Right-breast mammogram, cranio-caudal. Patient age 35.
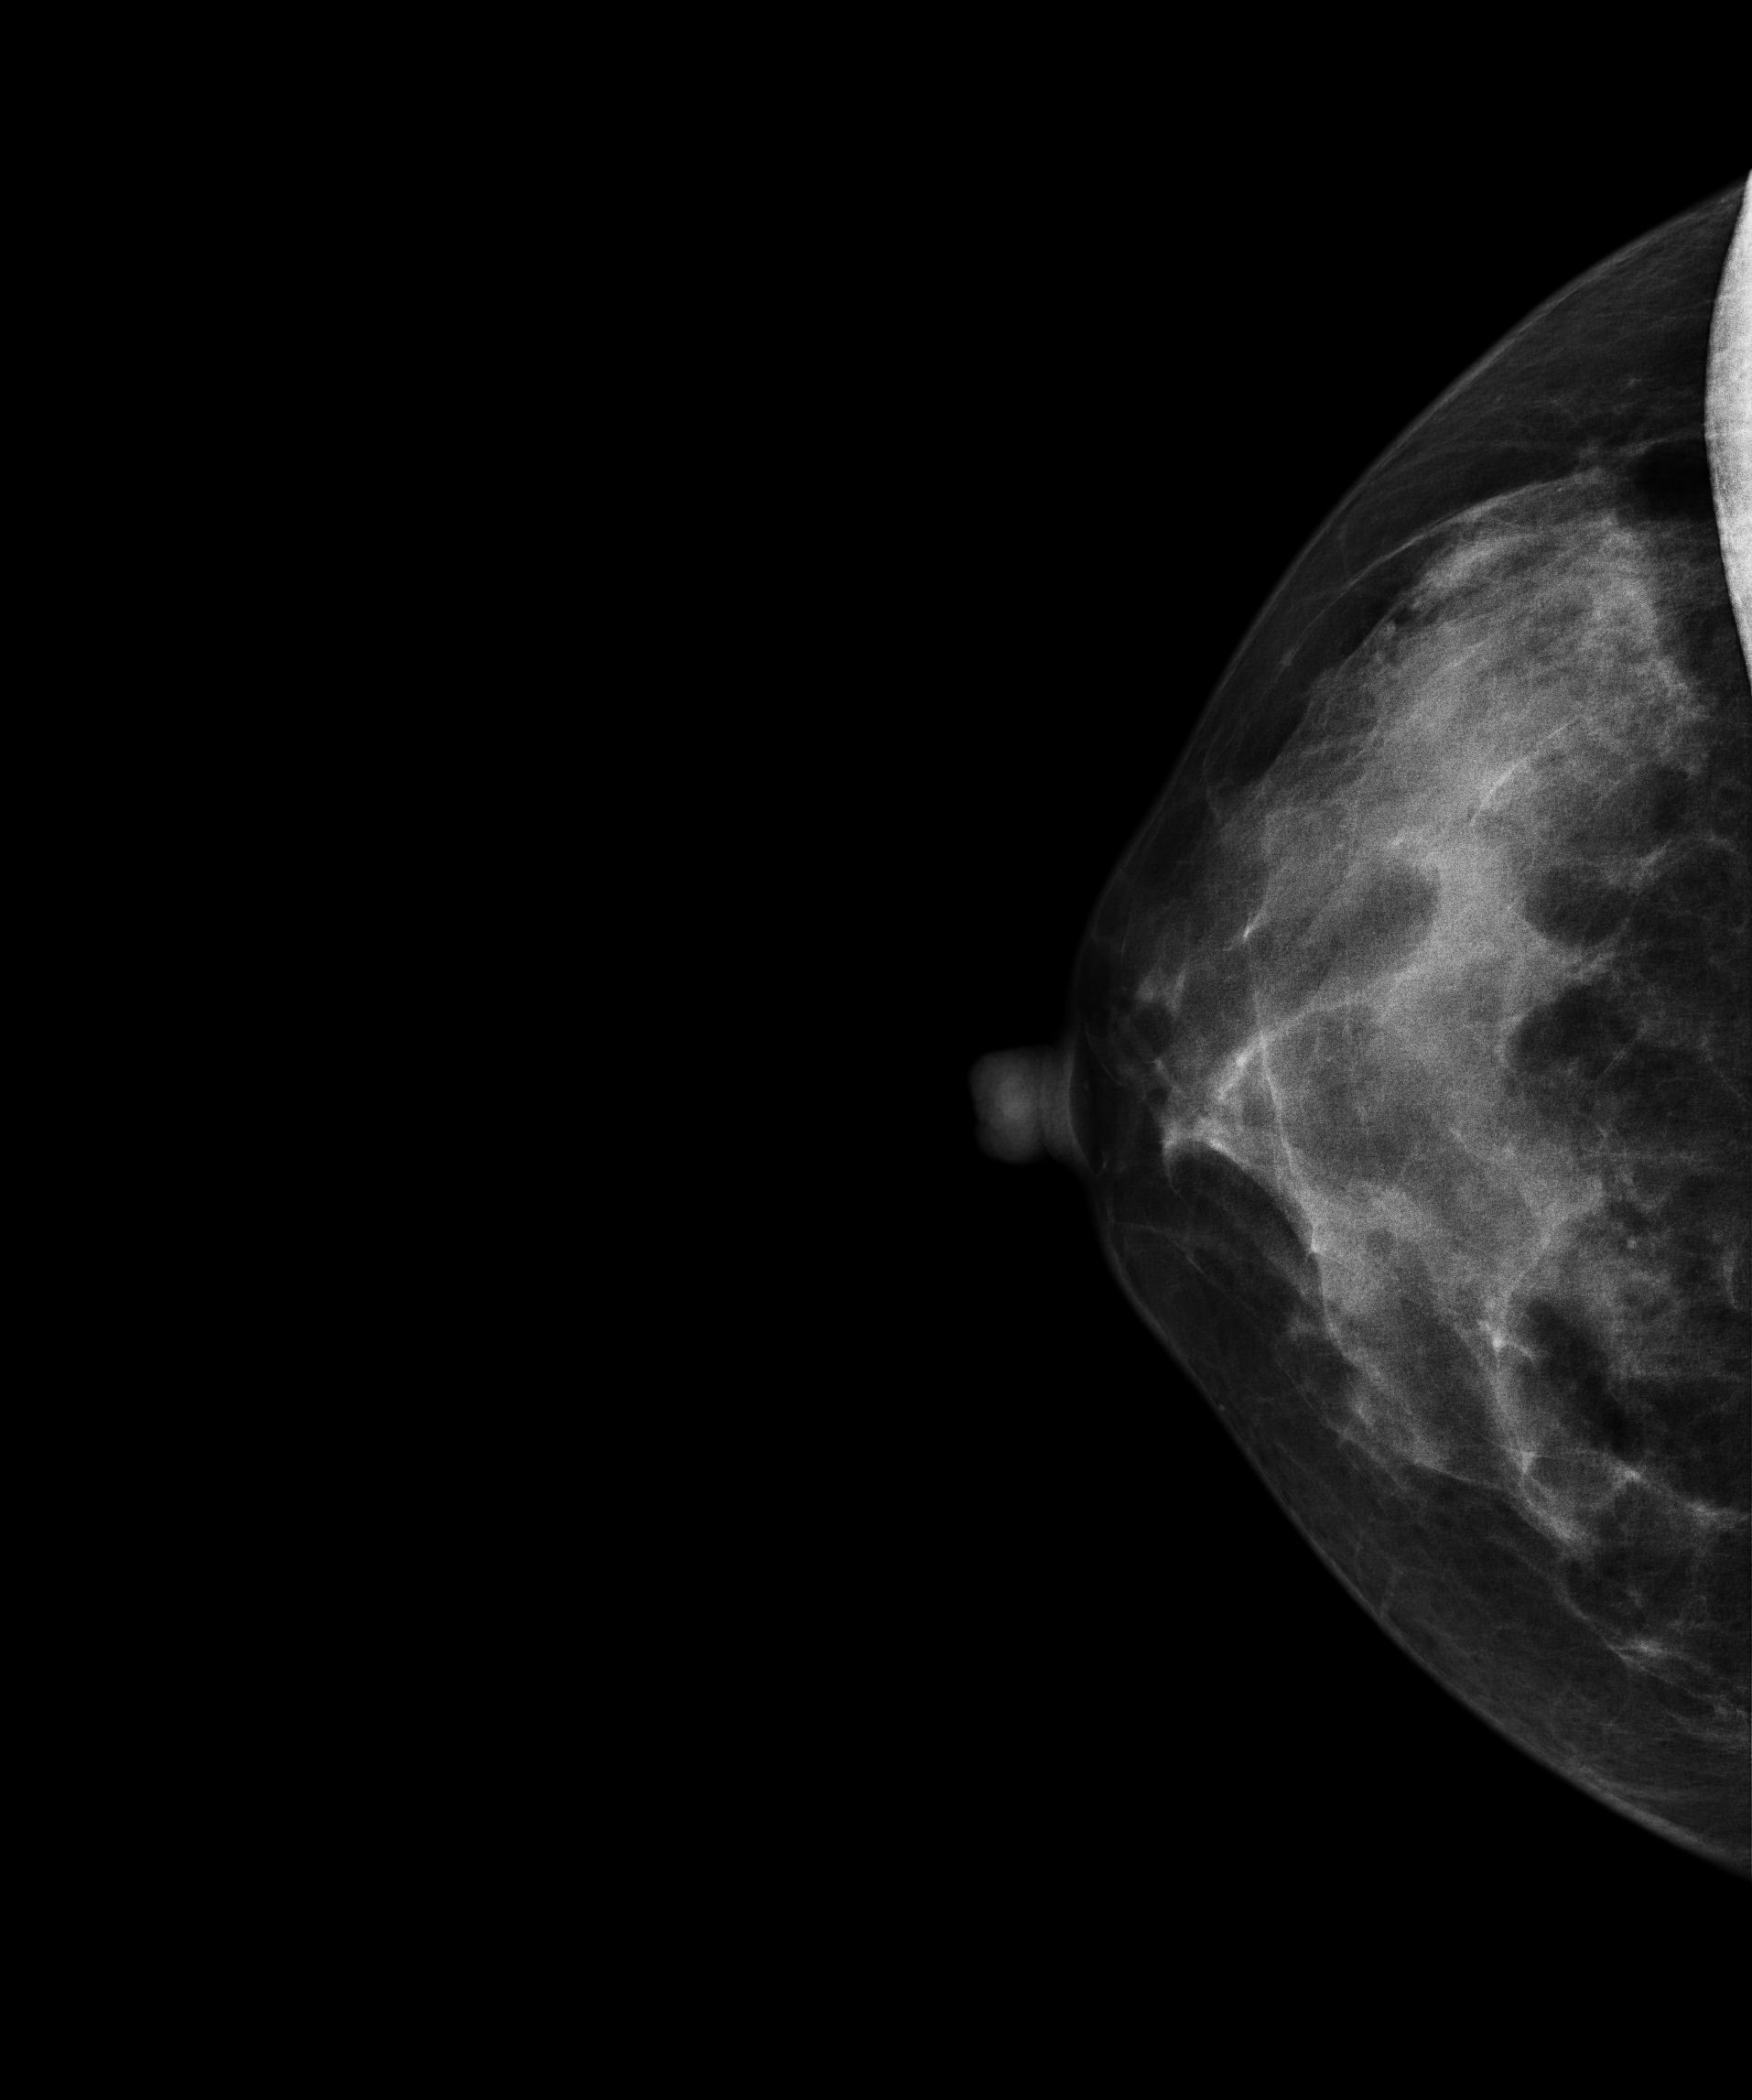
Contralateral breast — no documented abnormality on this side.